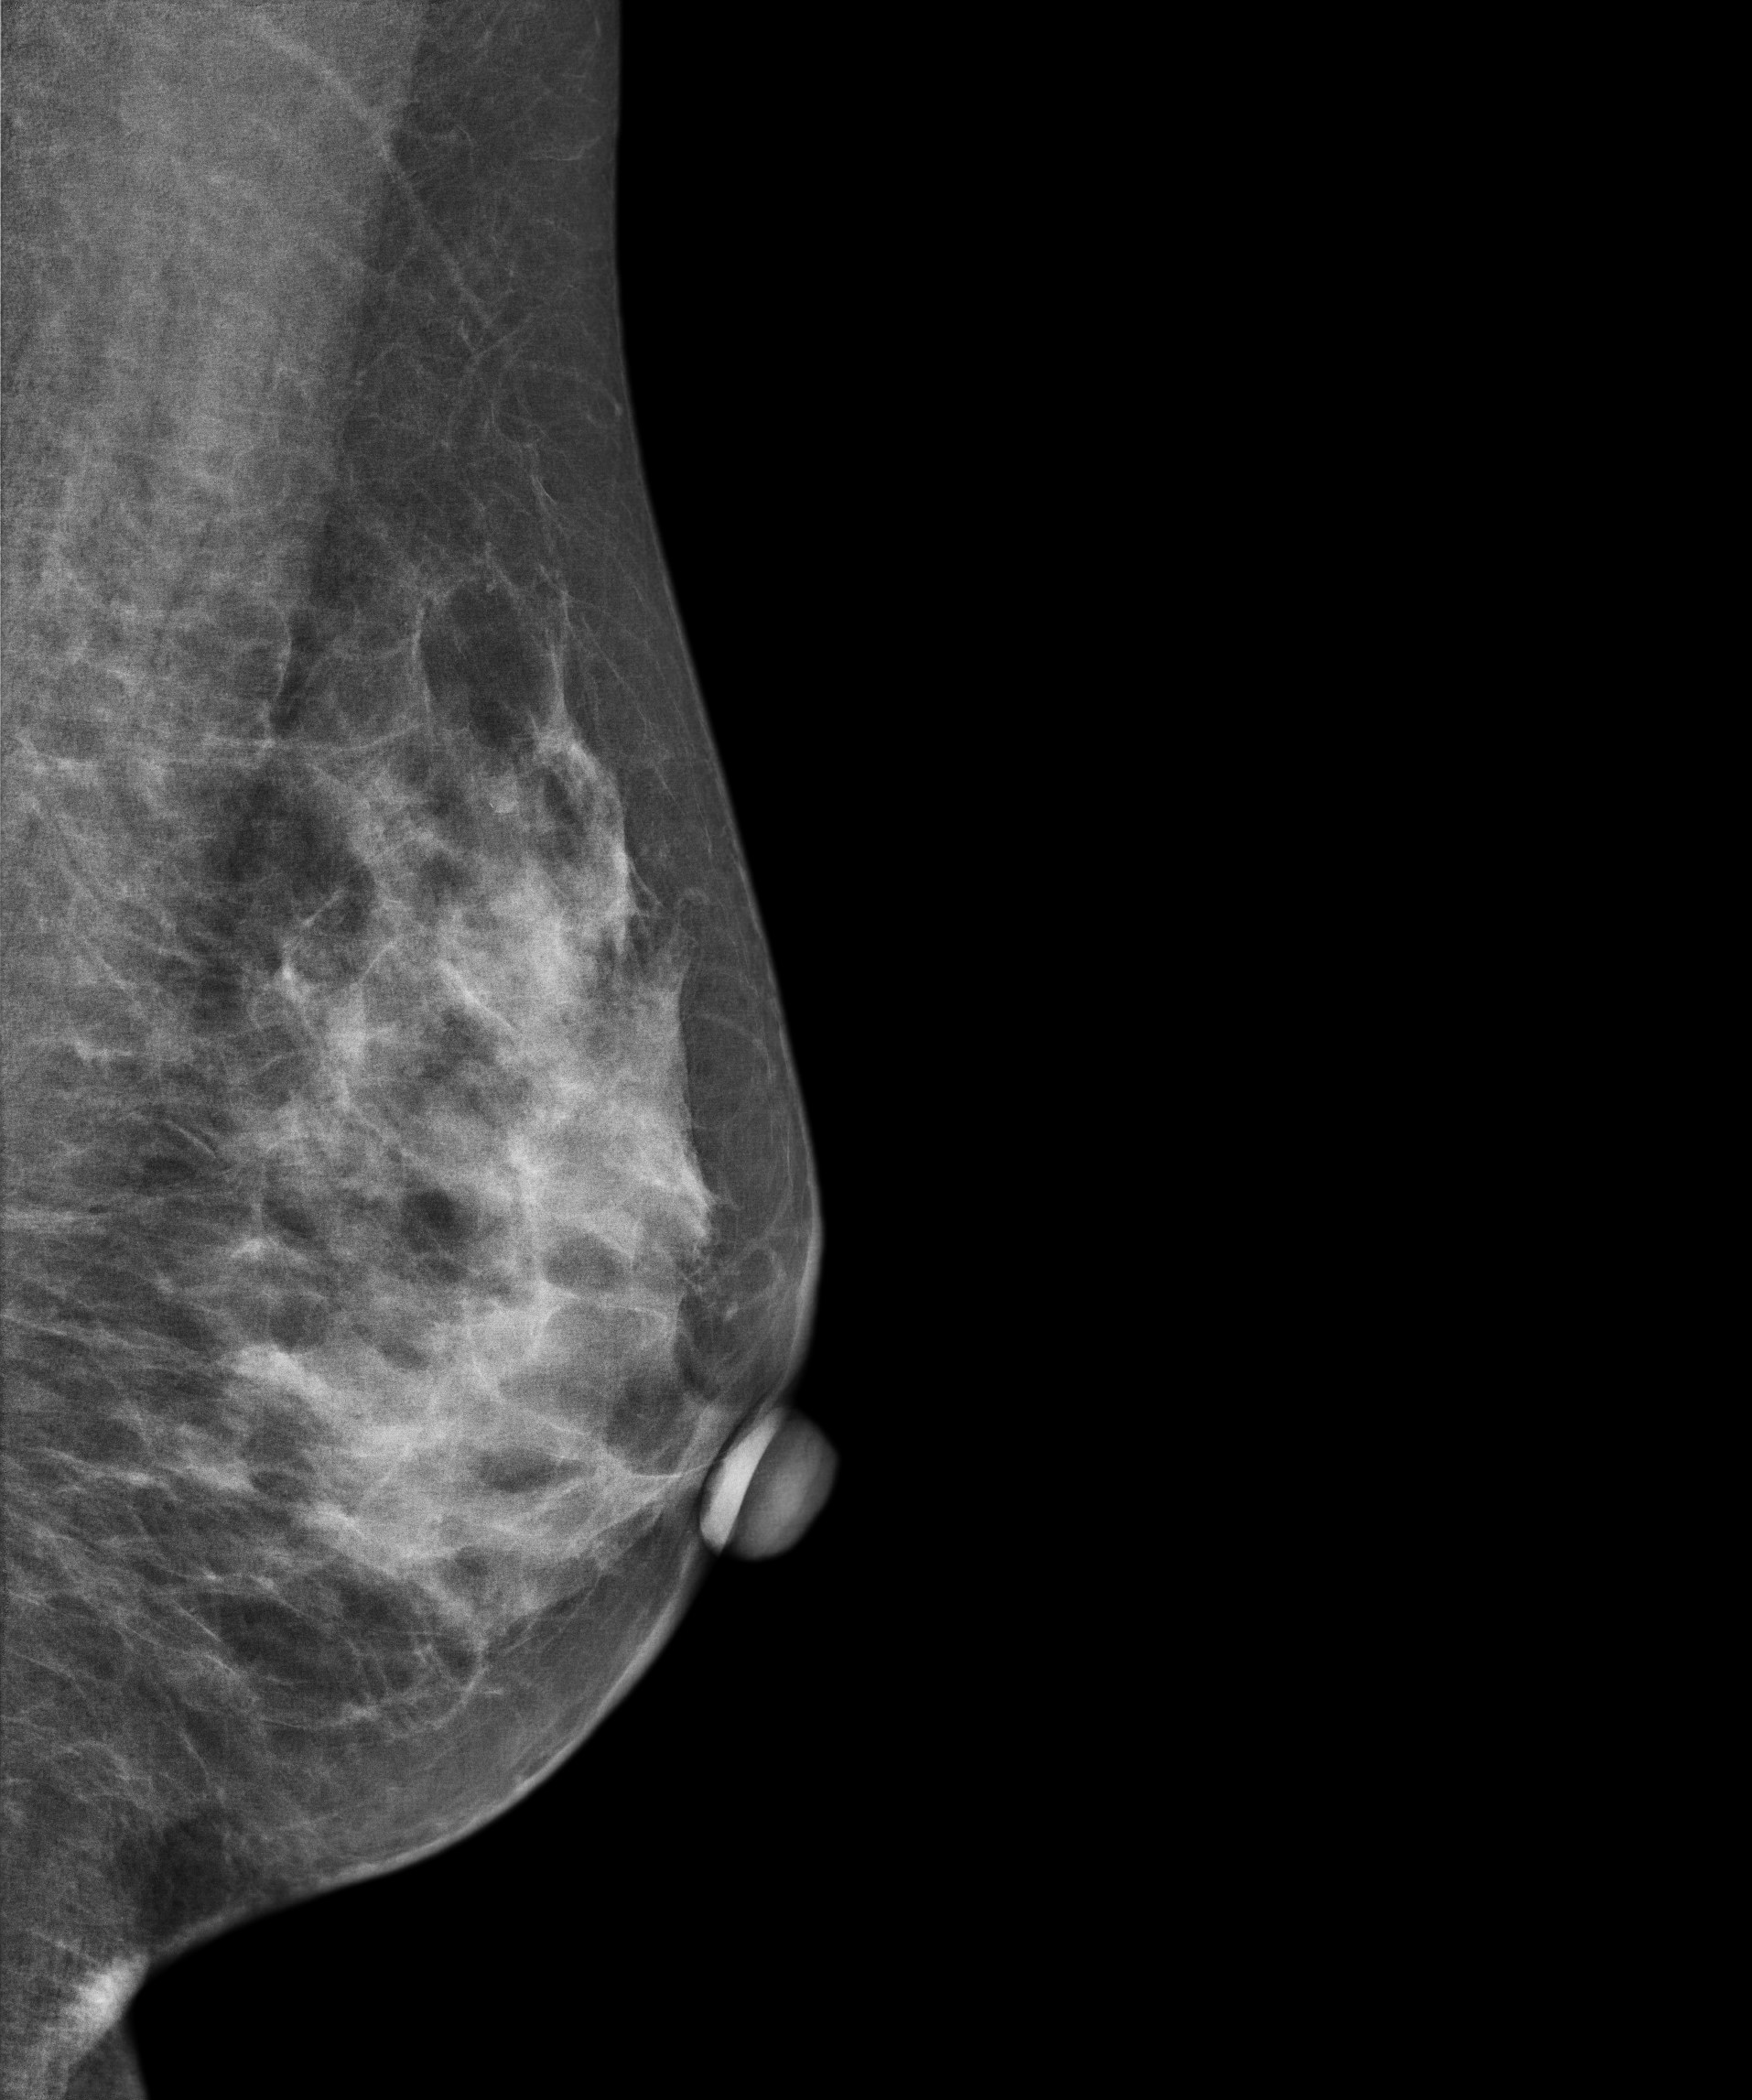
Left-breast mammogram, medio-lateral oblique. Patient age 47.
Contralateral breast — no documented abnormality on this side.